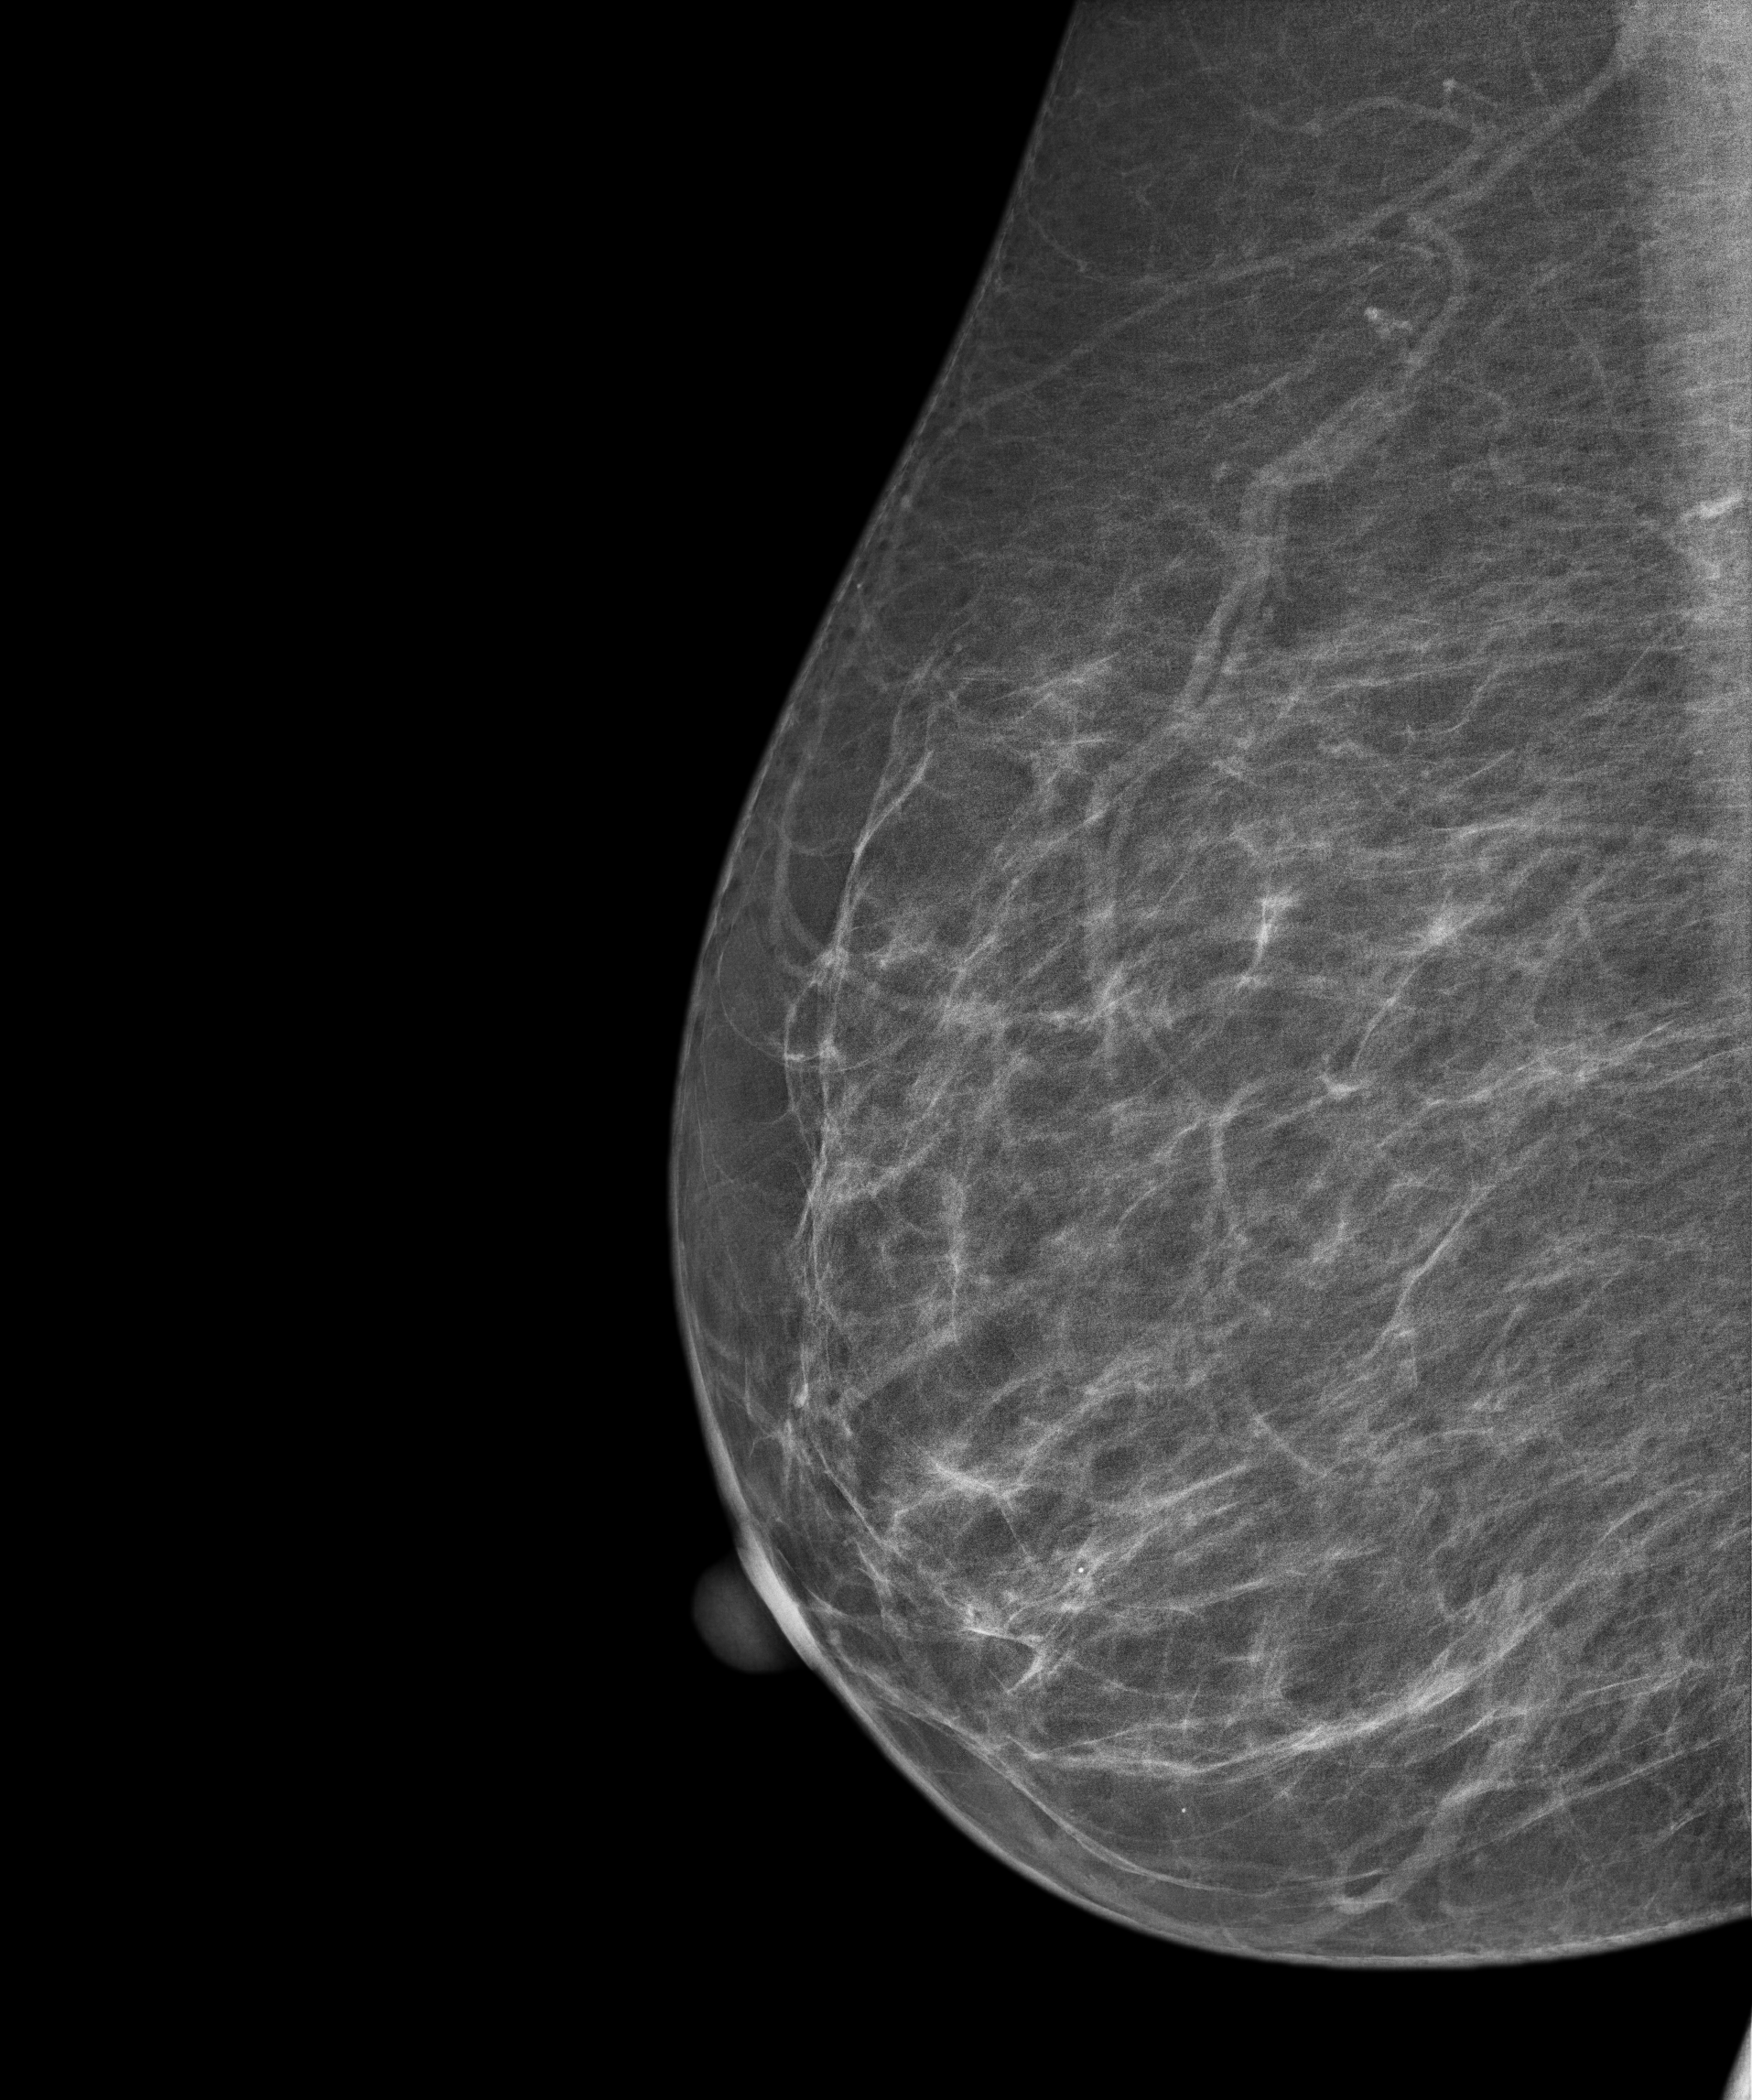
Digital mammography. Right breast, MLO projection. Patient age 52.
Contralateral breast — no documented abnormality on this side.